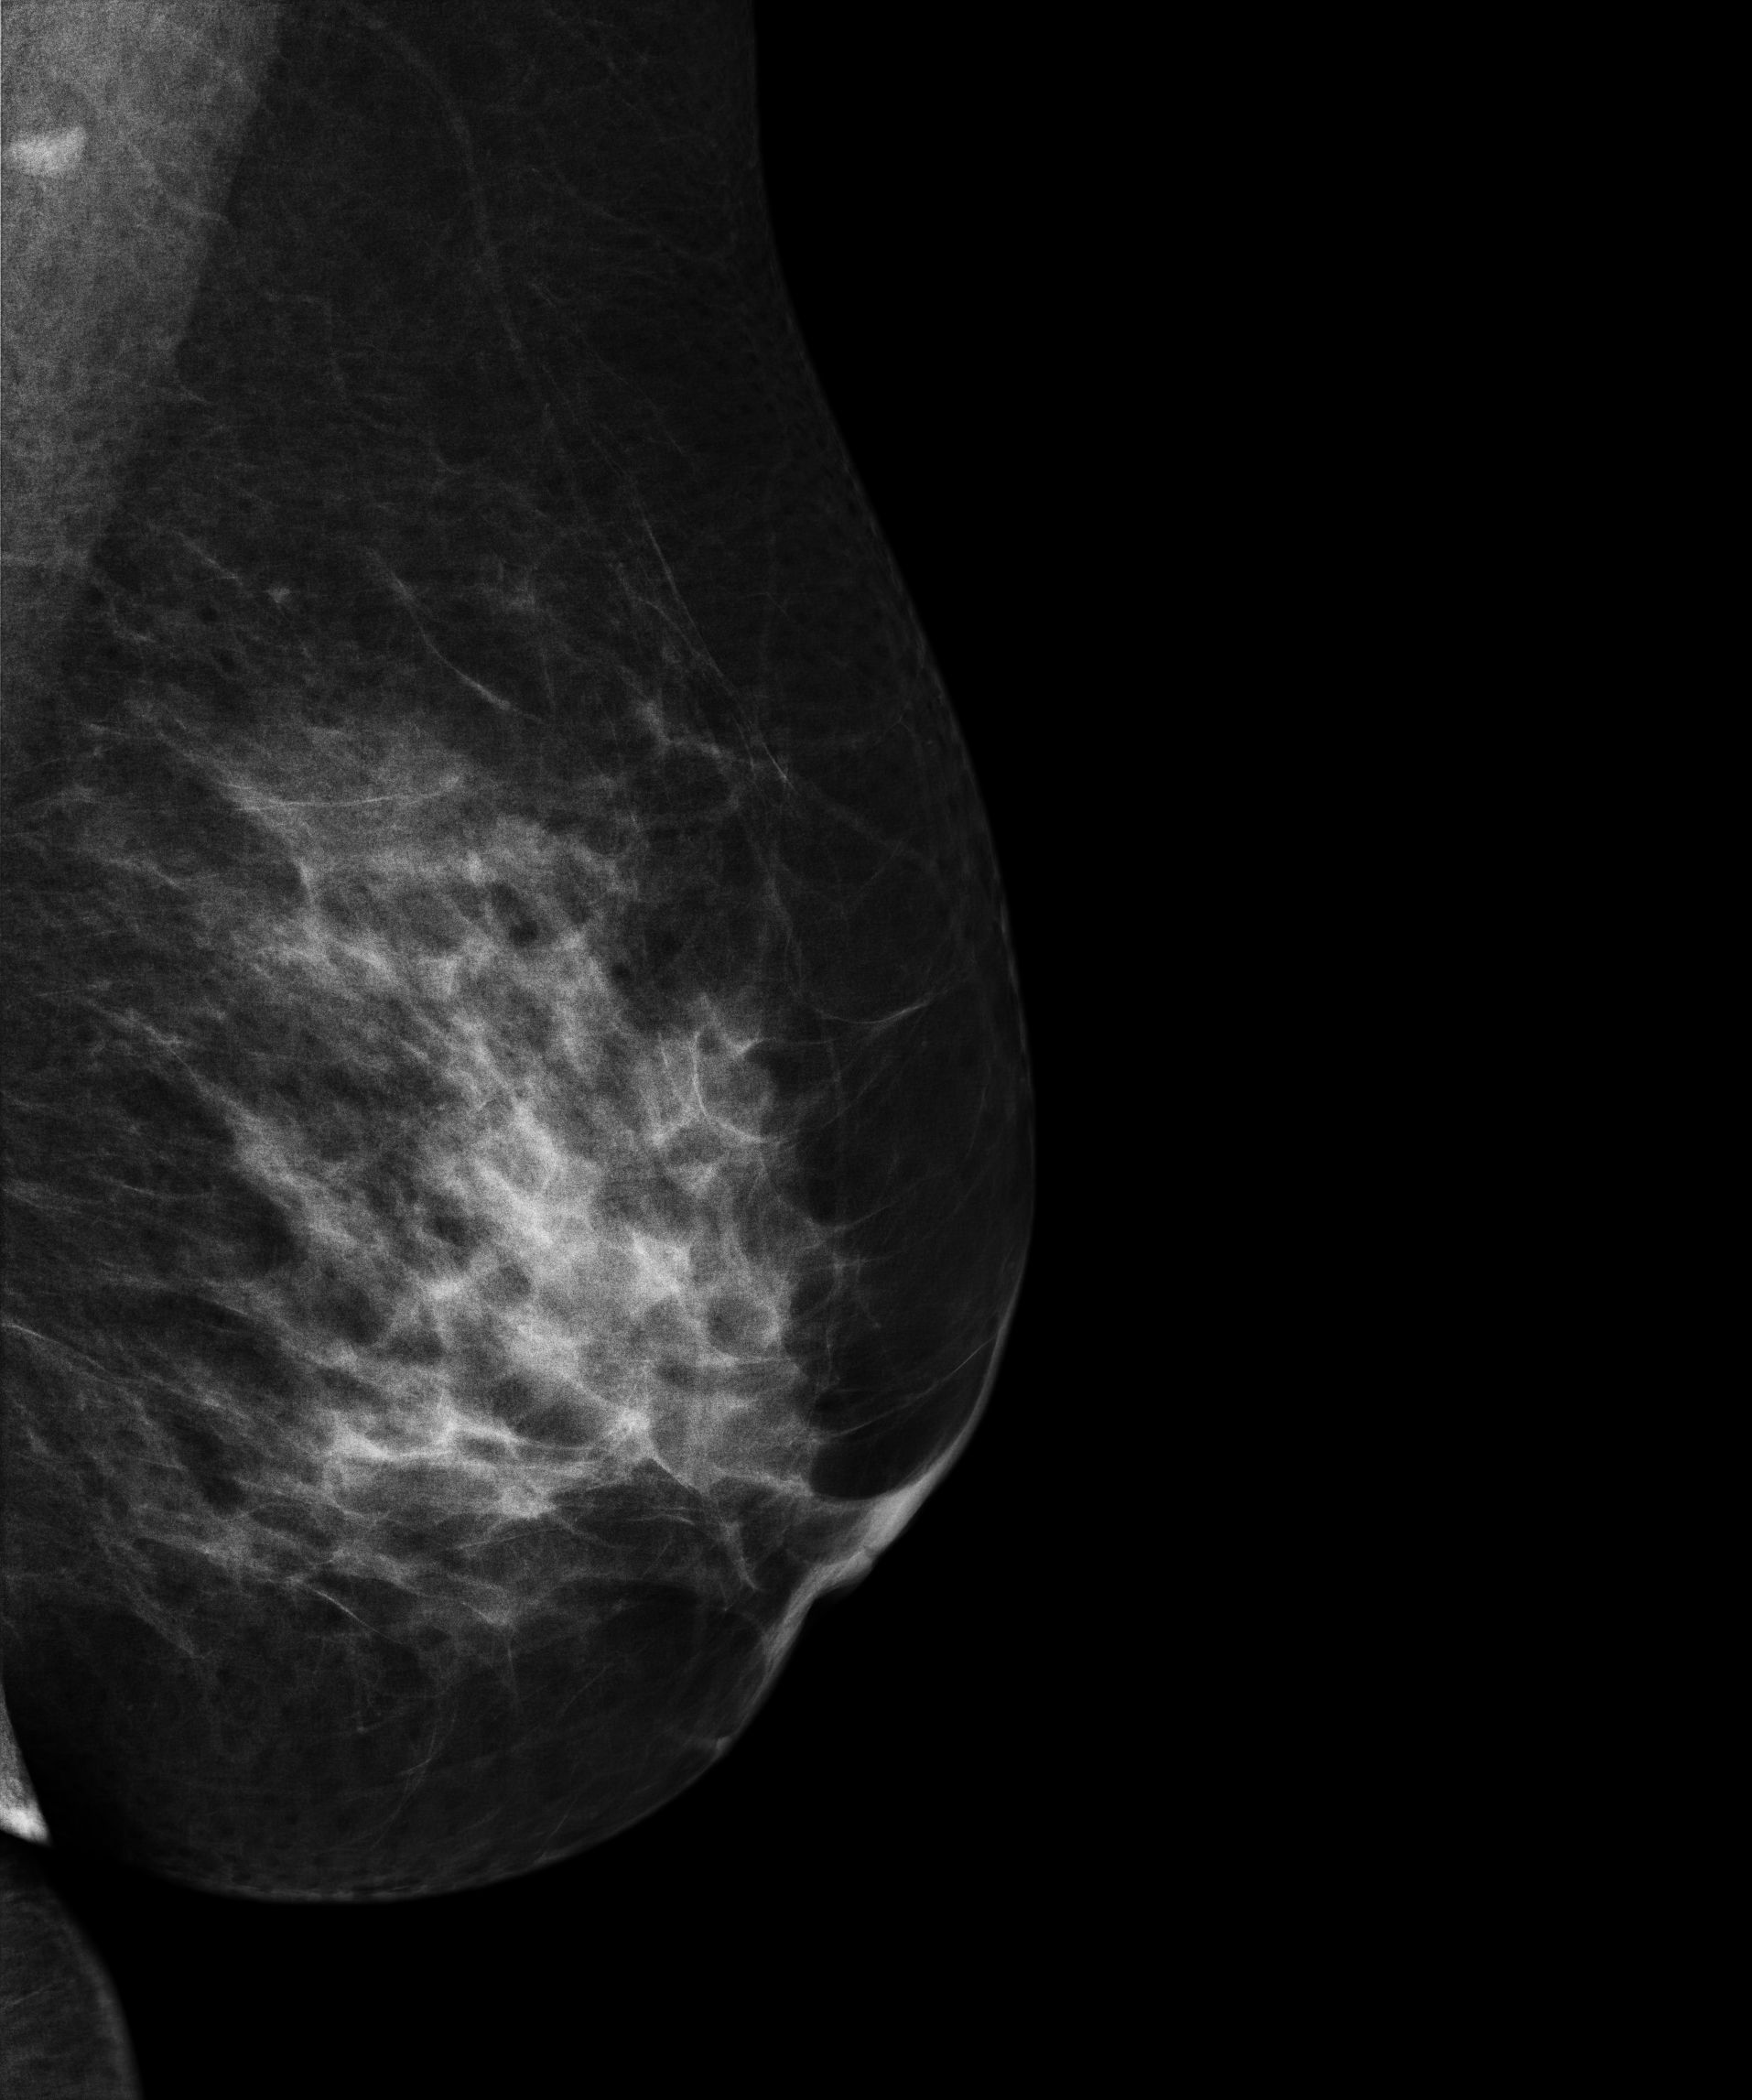
Digital mammography. Left breast, MLO projection. 63 y/o patient.
Contralateral breast — no documented abnormality on this side.